Digital mammography. Right breast, CC projection. 49 y/o patient.
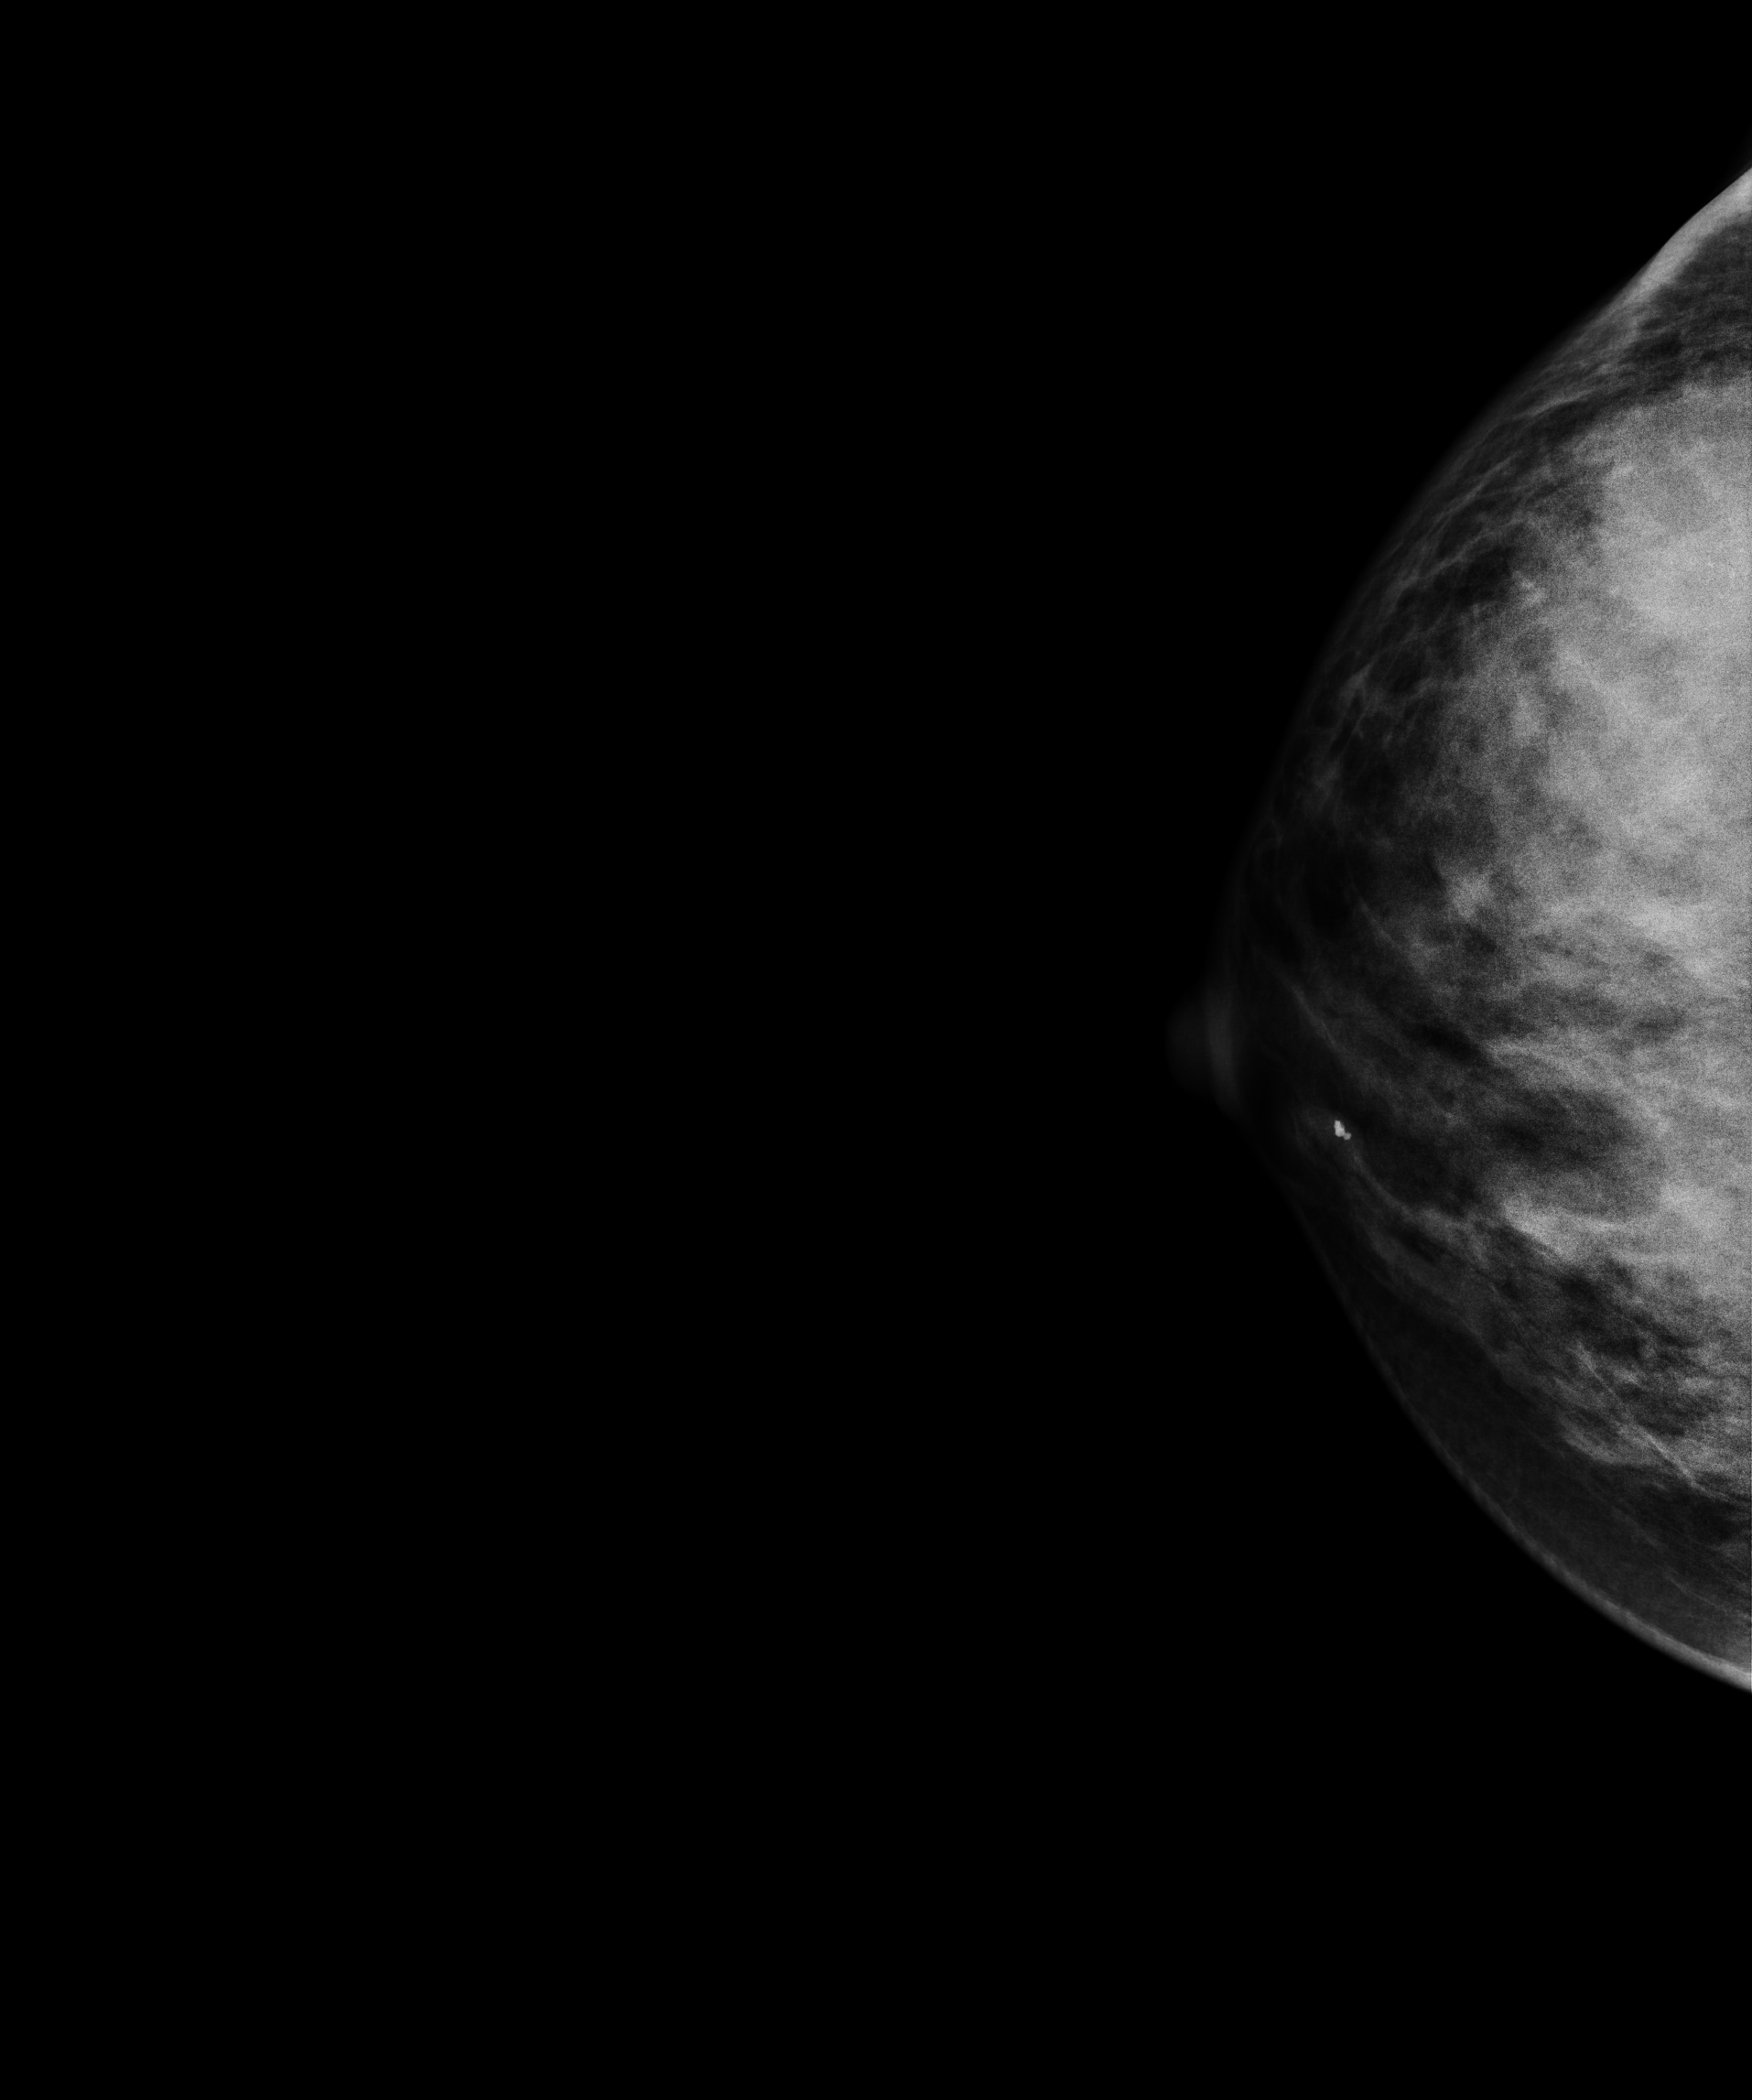
This breast has a mass, biopsy-confirmed malignant. Molecular subtype: luminal B.